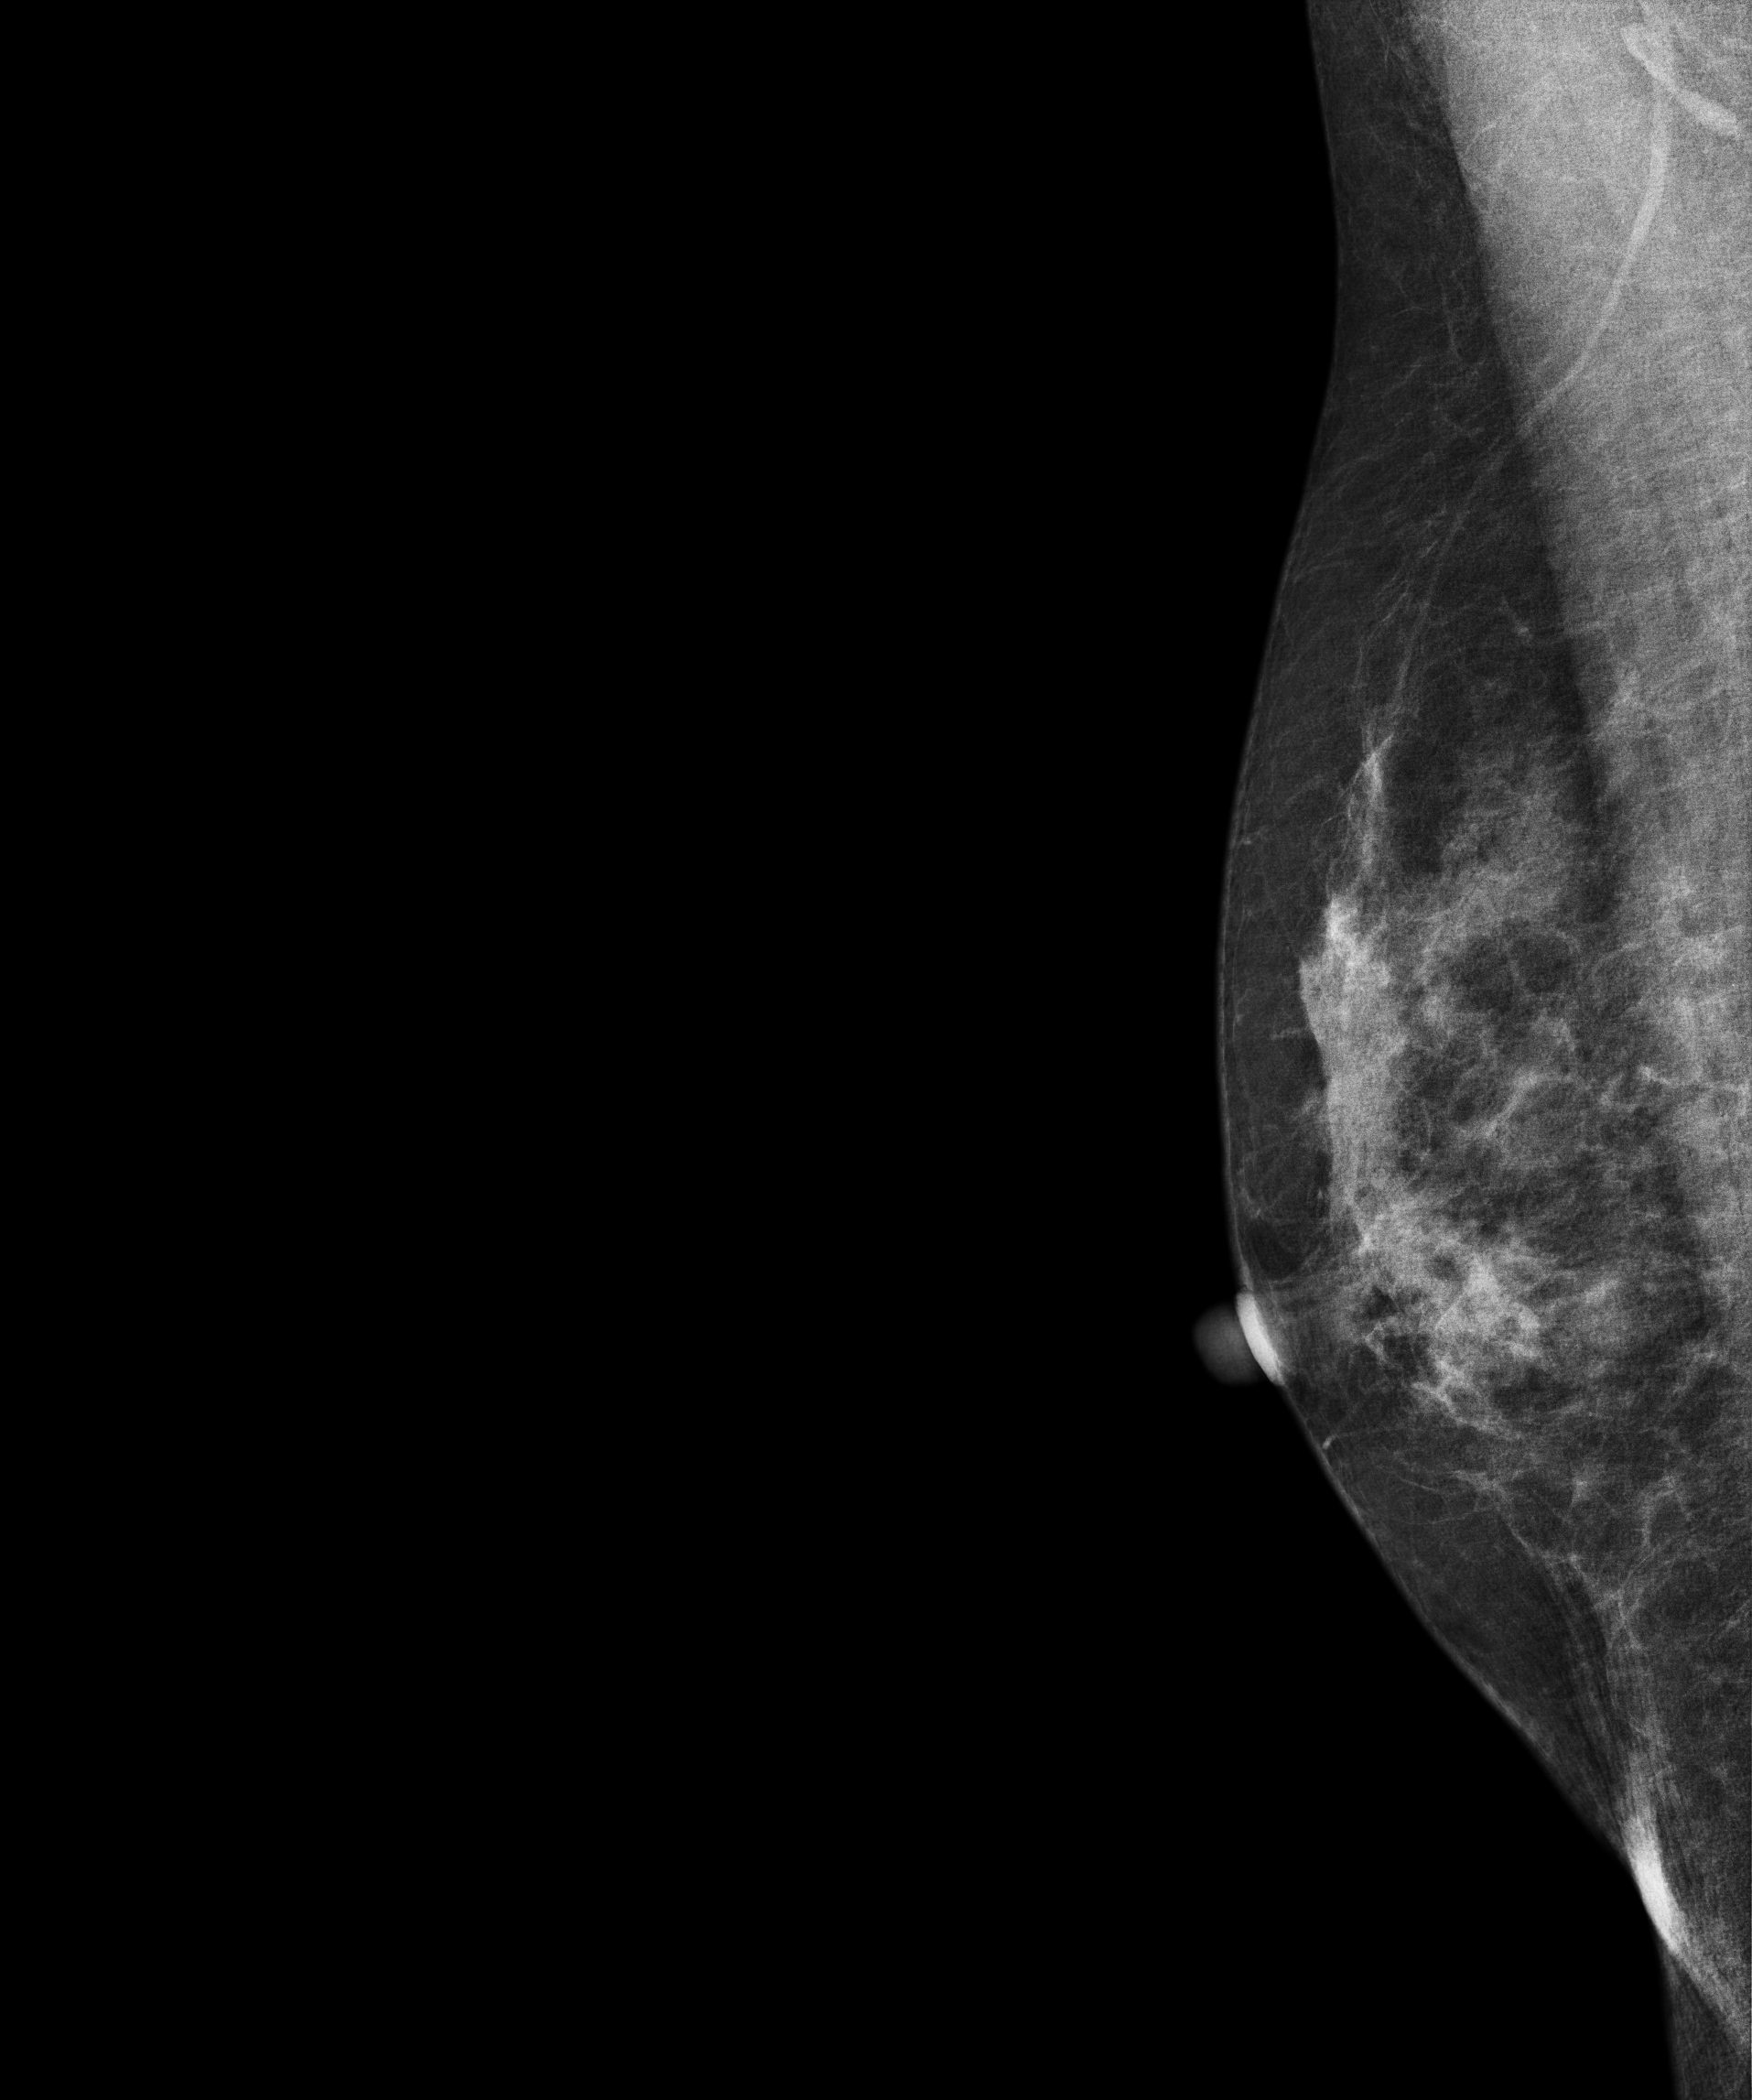
Right-breast mammogram, medio-lateral oblique. 59 y/o patient.
Contralateral breast — no documented abnormality on this side.